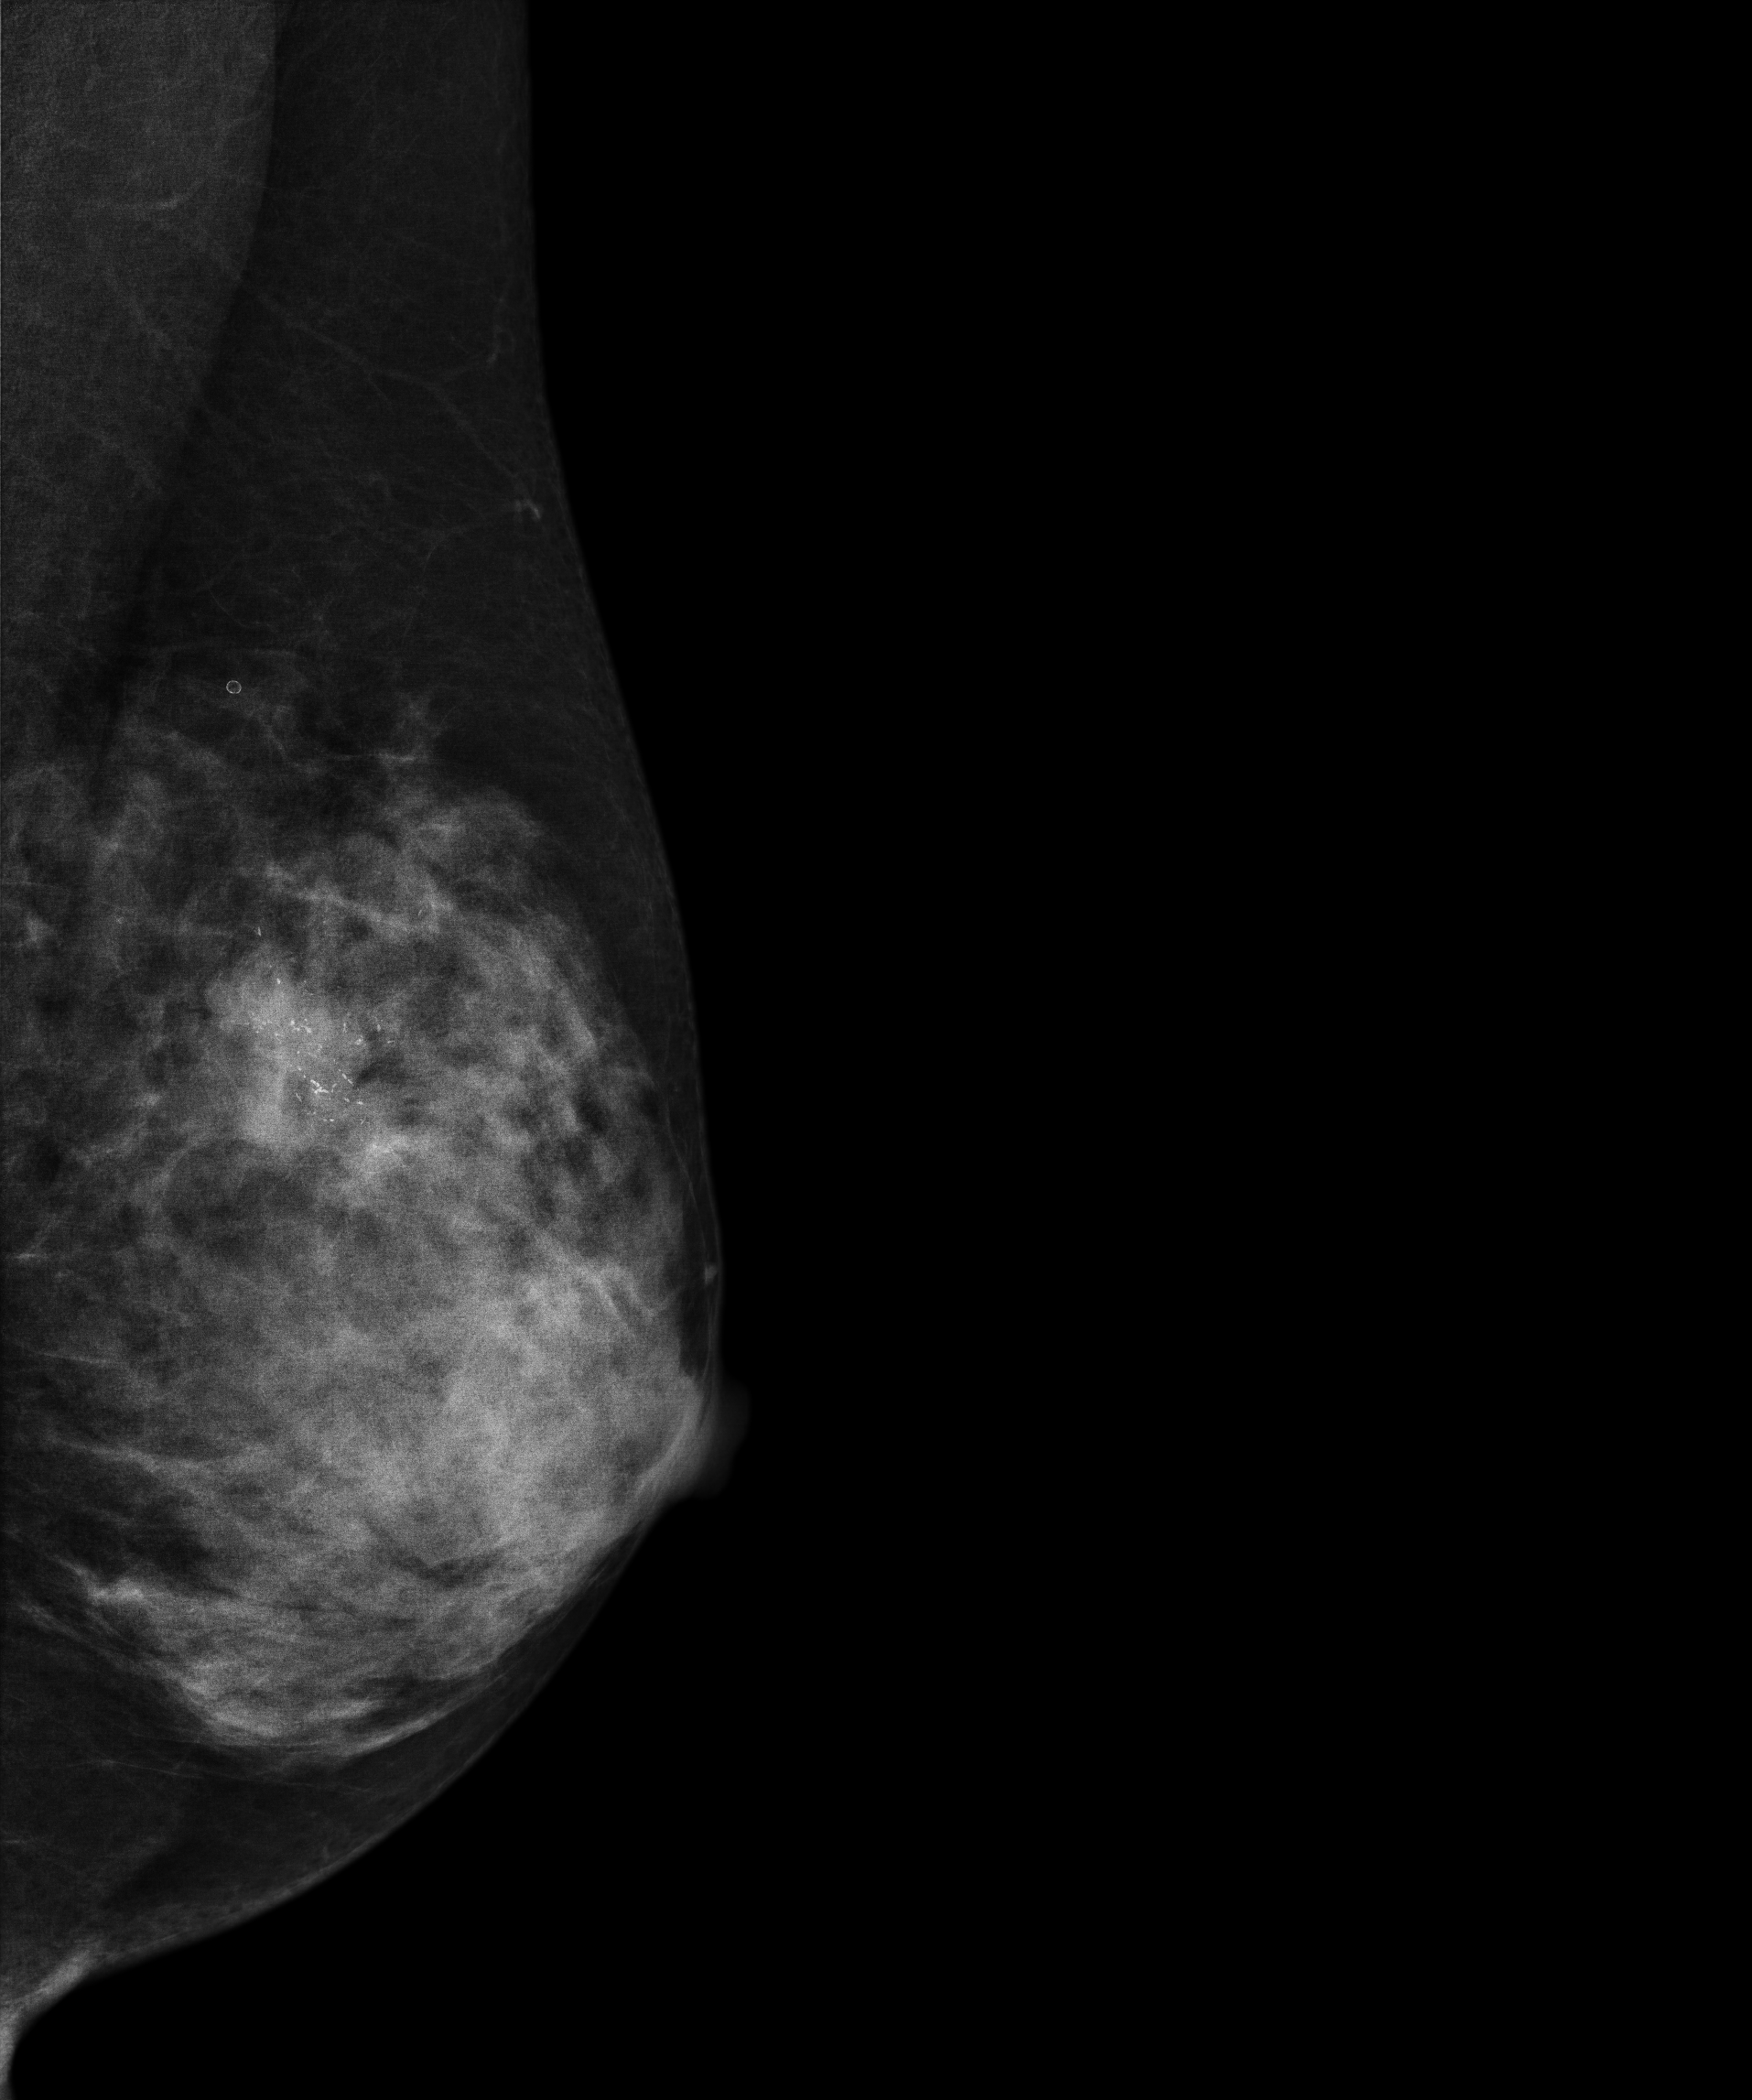
Mammogram, left breast, medio-lateral oblique view. Patient age 46.
This breast has a mass and calcifications, pathology-confirmed malignant. Molecular subtype: luminal B.